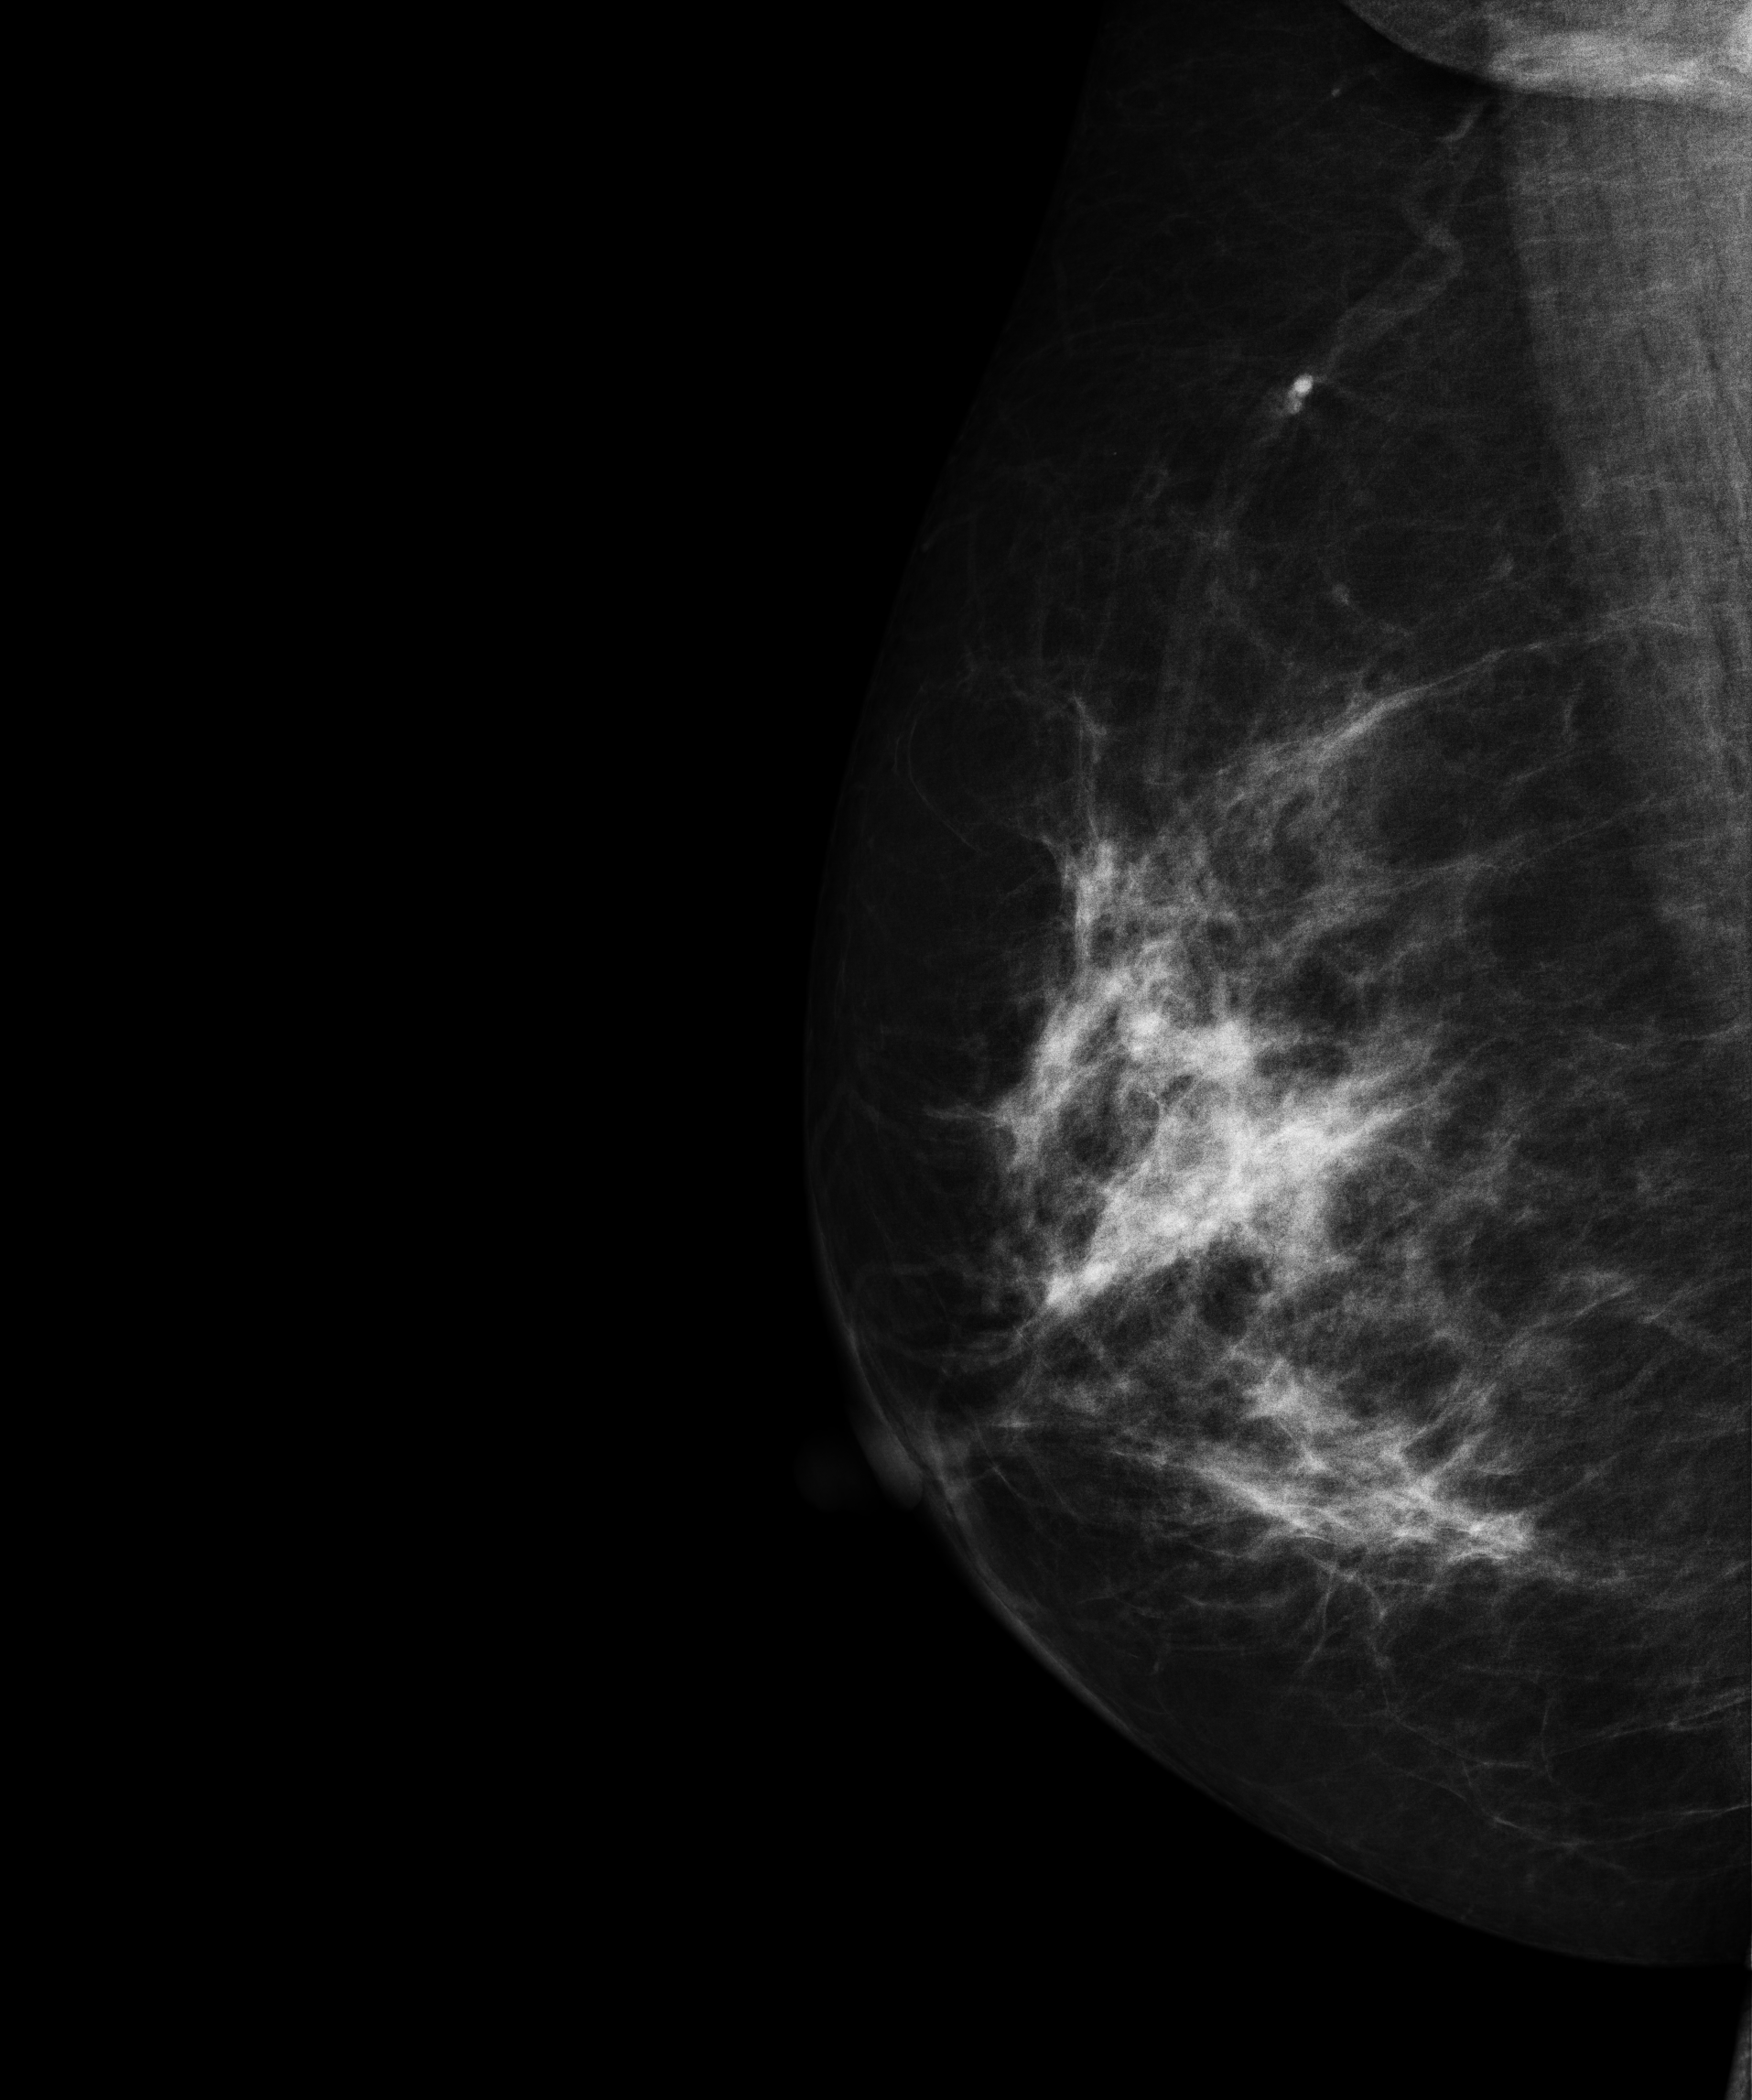
Mammogram — right medio-lateral oblique. 51 y/o patient.
This breast has a mass, histologically confirmed malignant. Molecular subtype: luminal B.